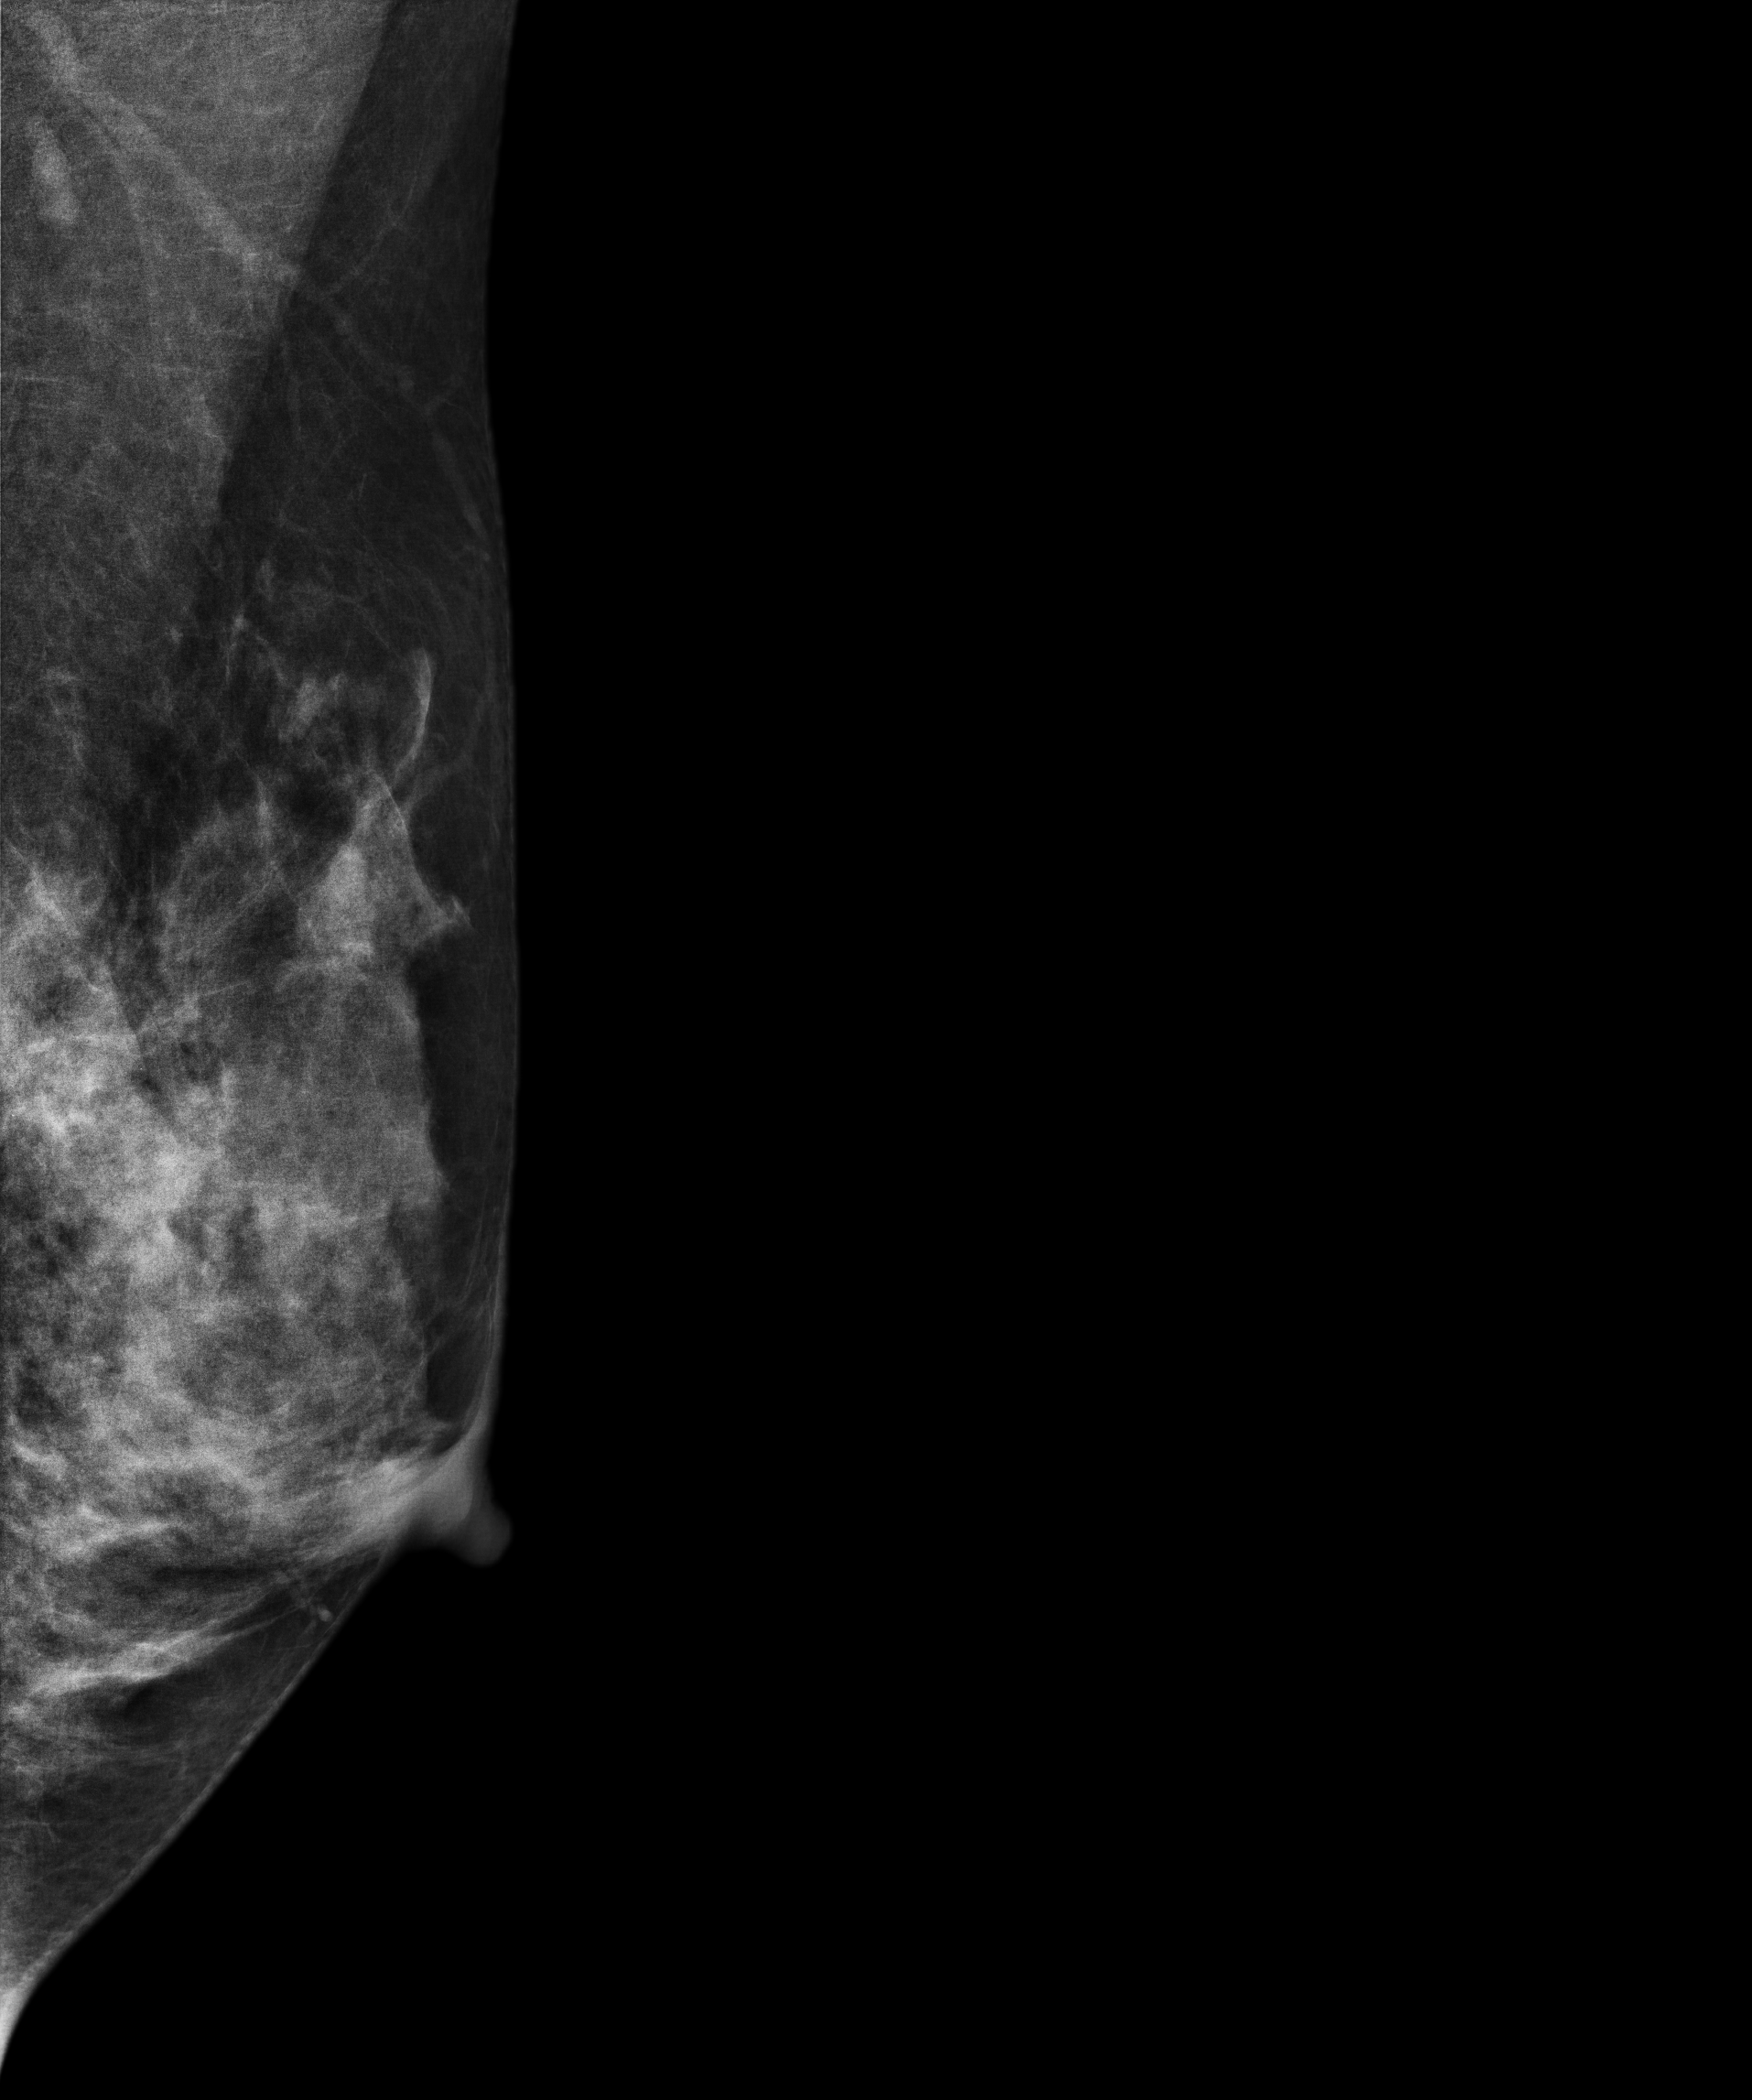
Mammogram — left MLO. Patient age 40.
This breast has a mass, histologically confirmed malignant. Molecular subtype: triple-negative.